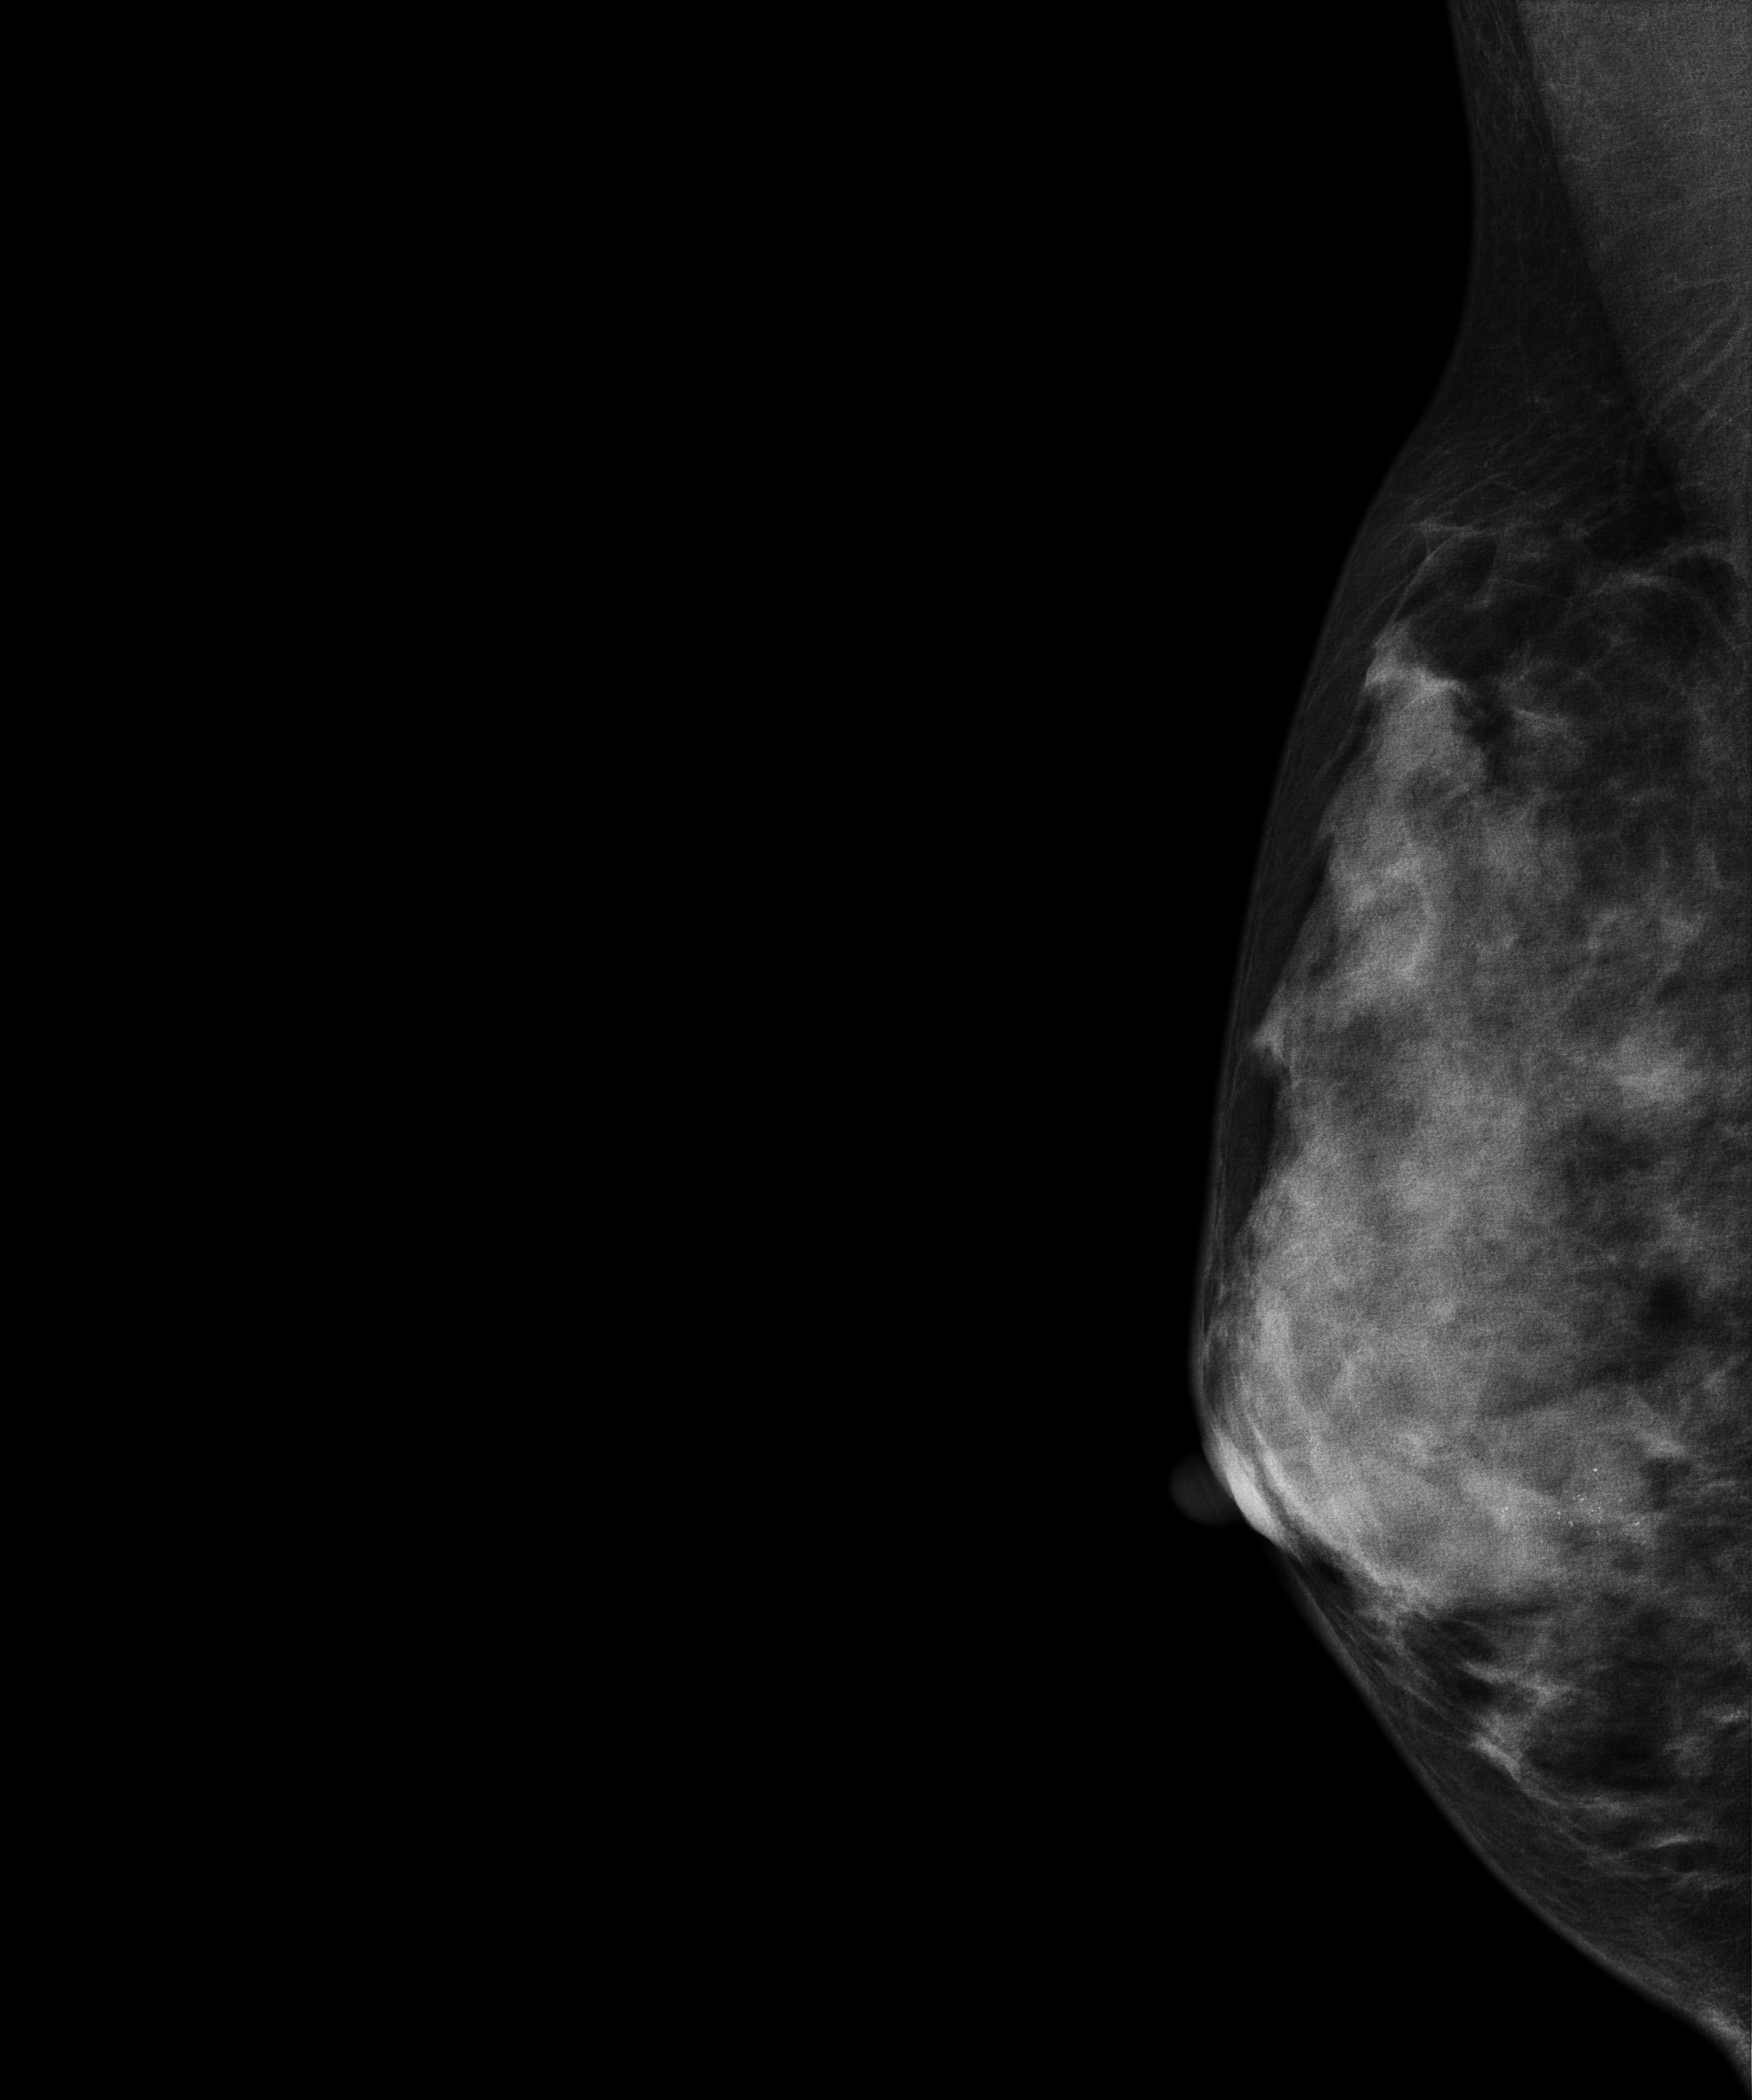
Mammogram, right breast, medio-lateral oblique view. Patient age 32.
This breast has calcifications, histologically confirmed malignant.